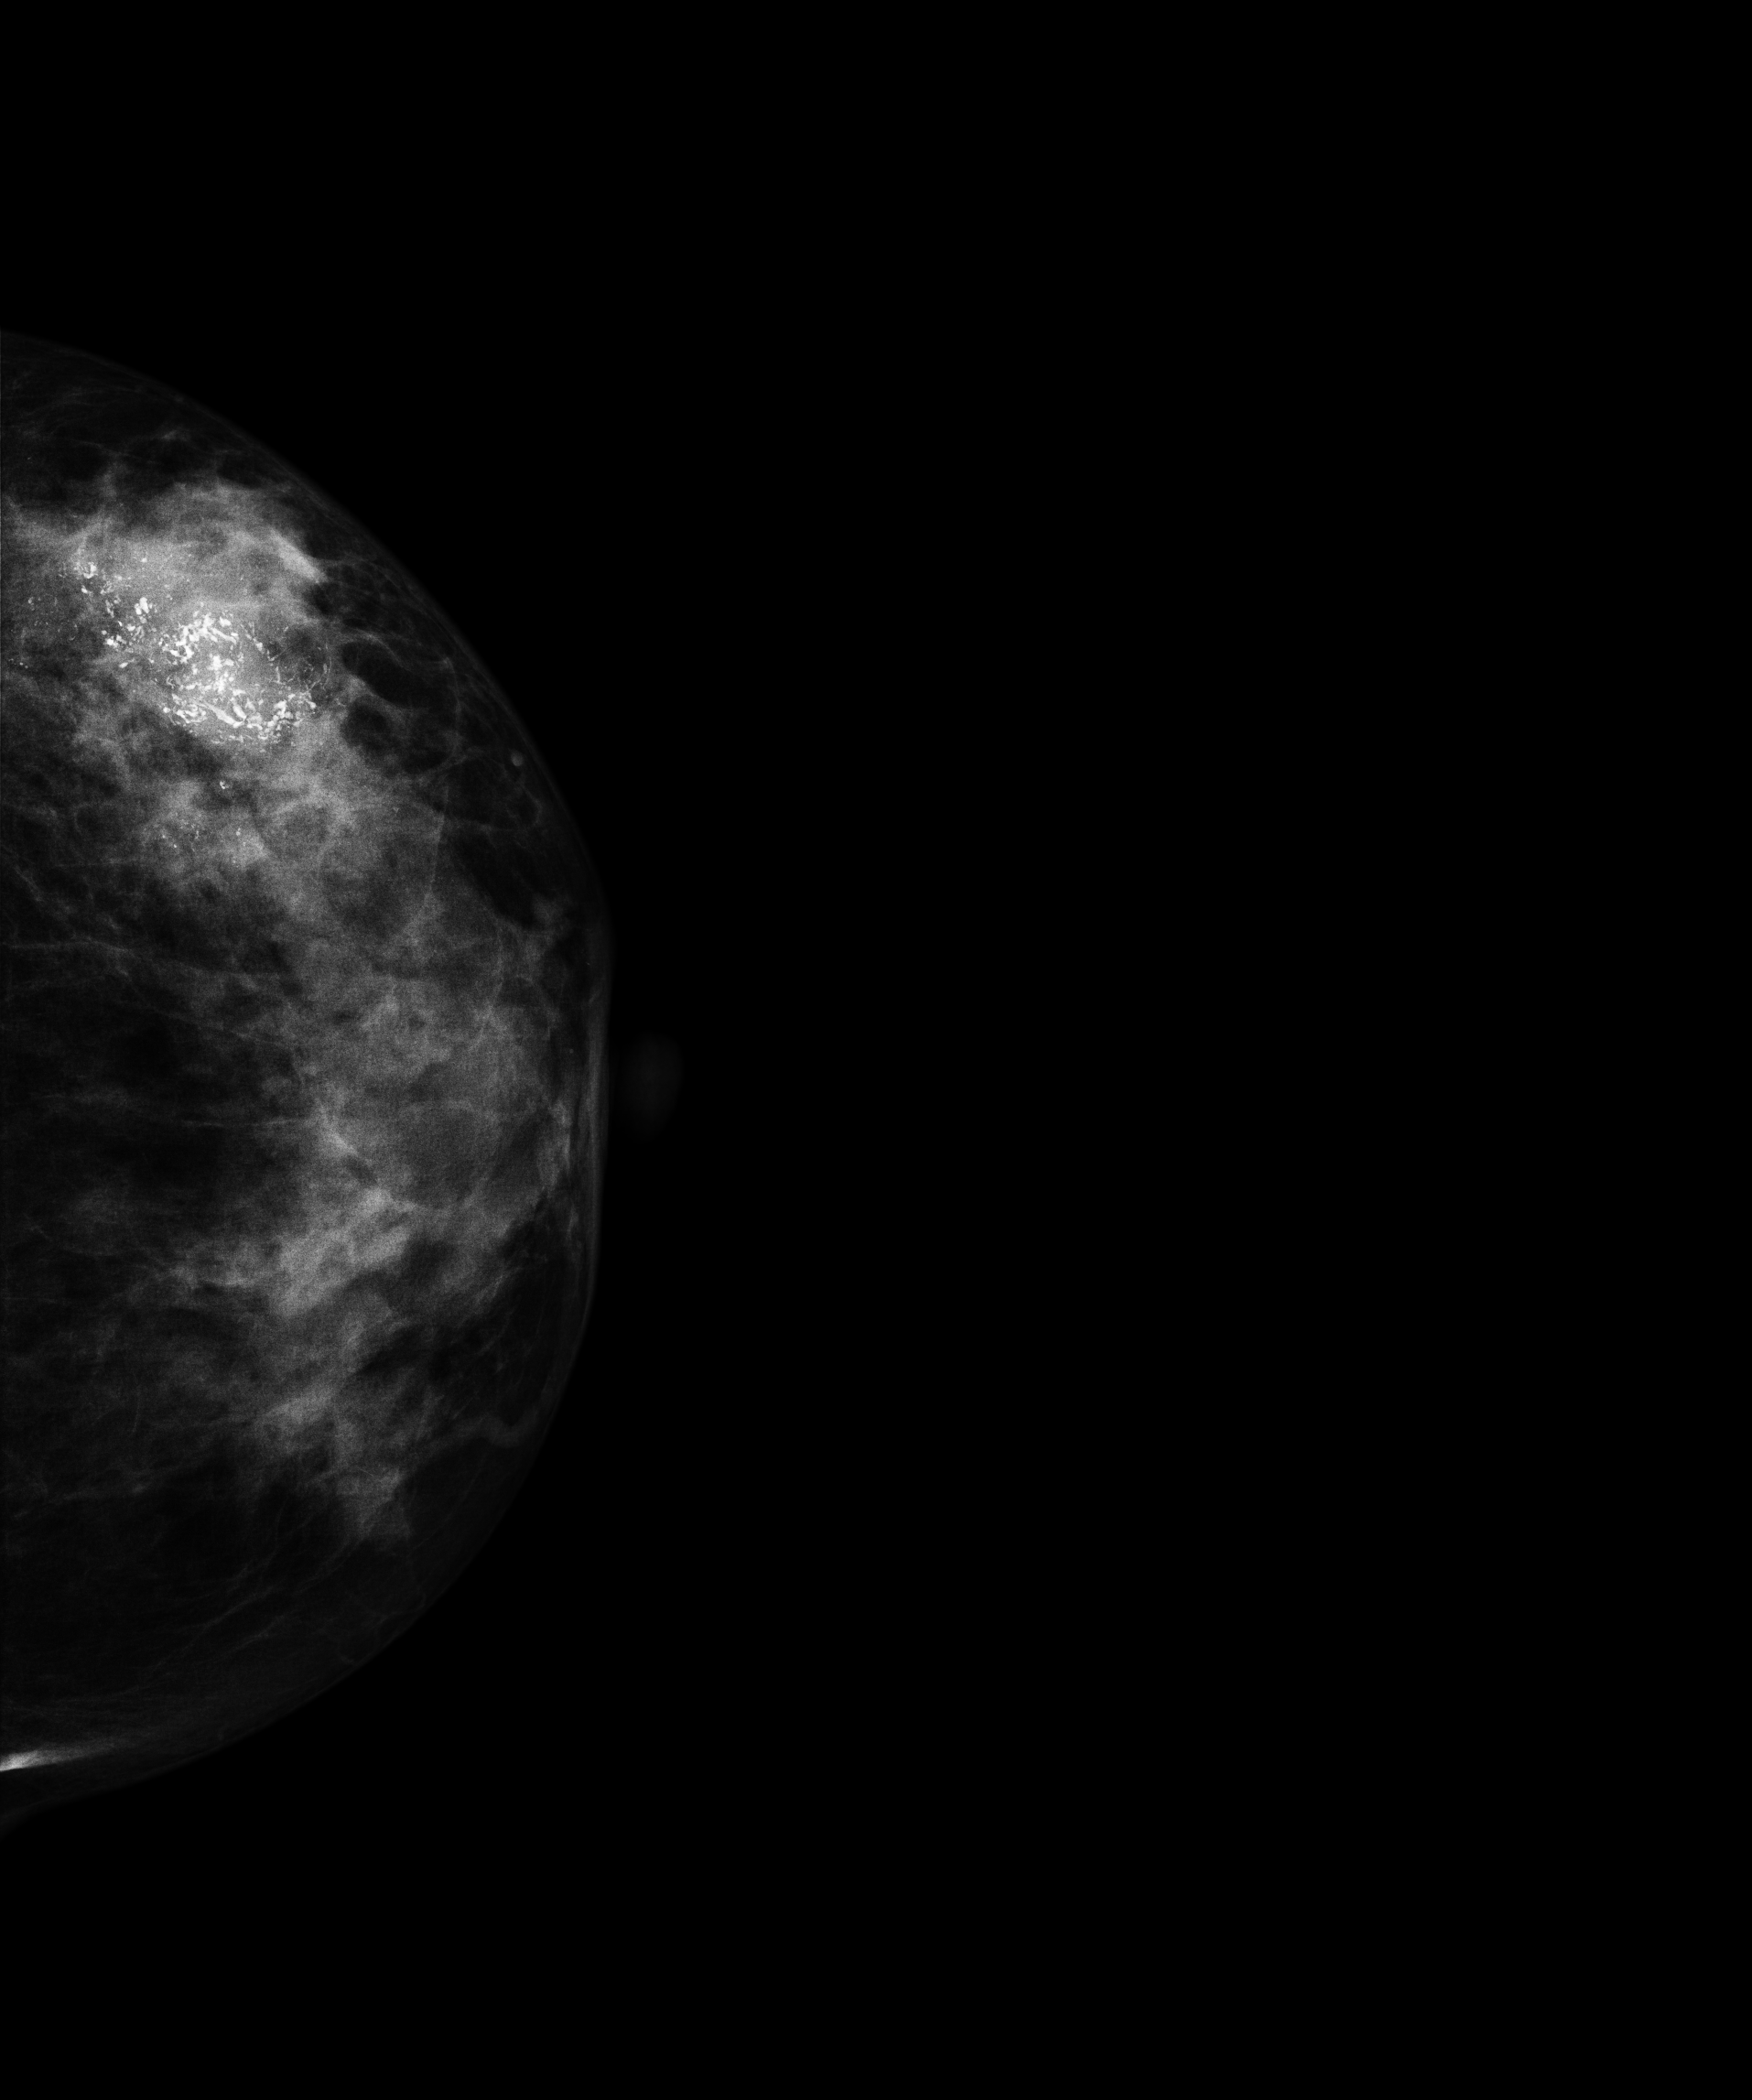
Left-breast mammogram, CC. 56 y/o patient.
This breast has a mass and calcifications, pathology-confirmed malignant. Molecular subtype: HER2-enriched.